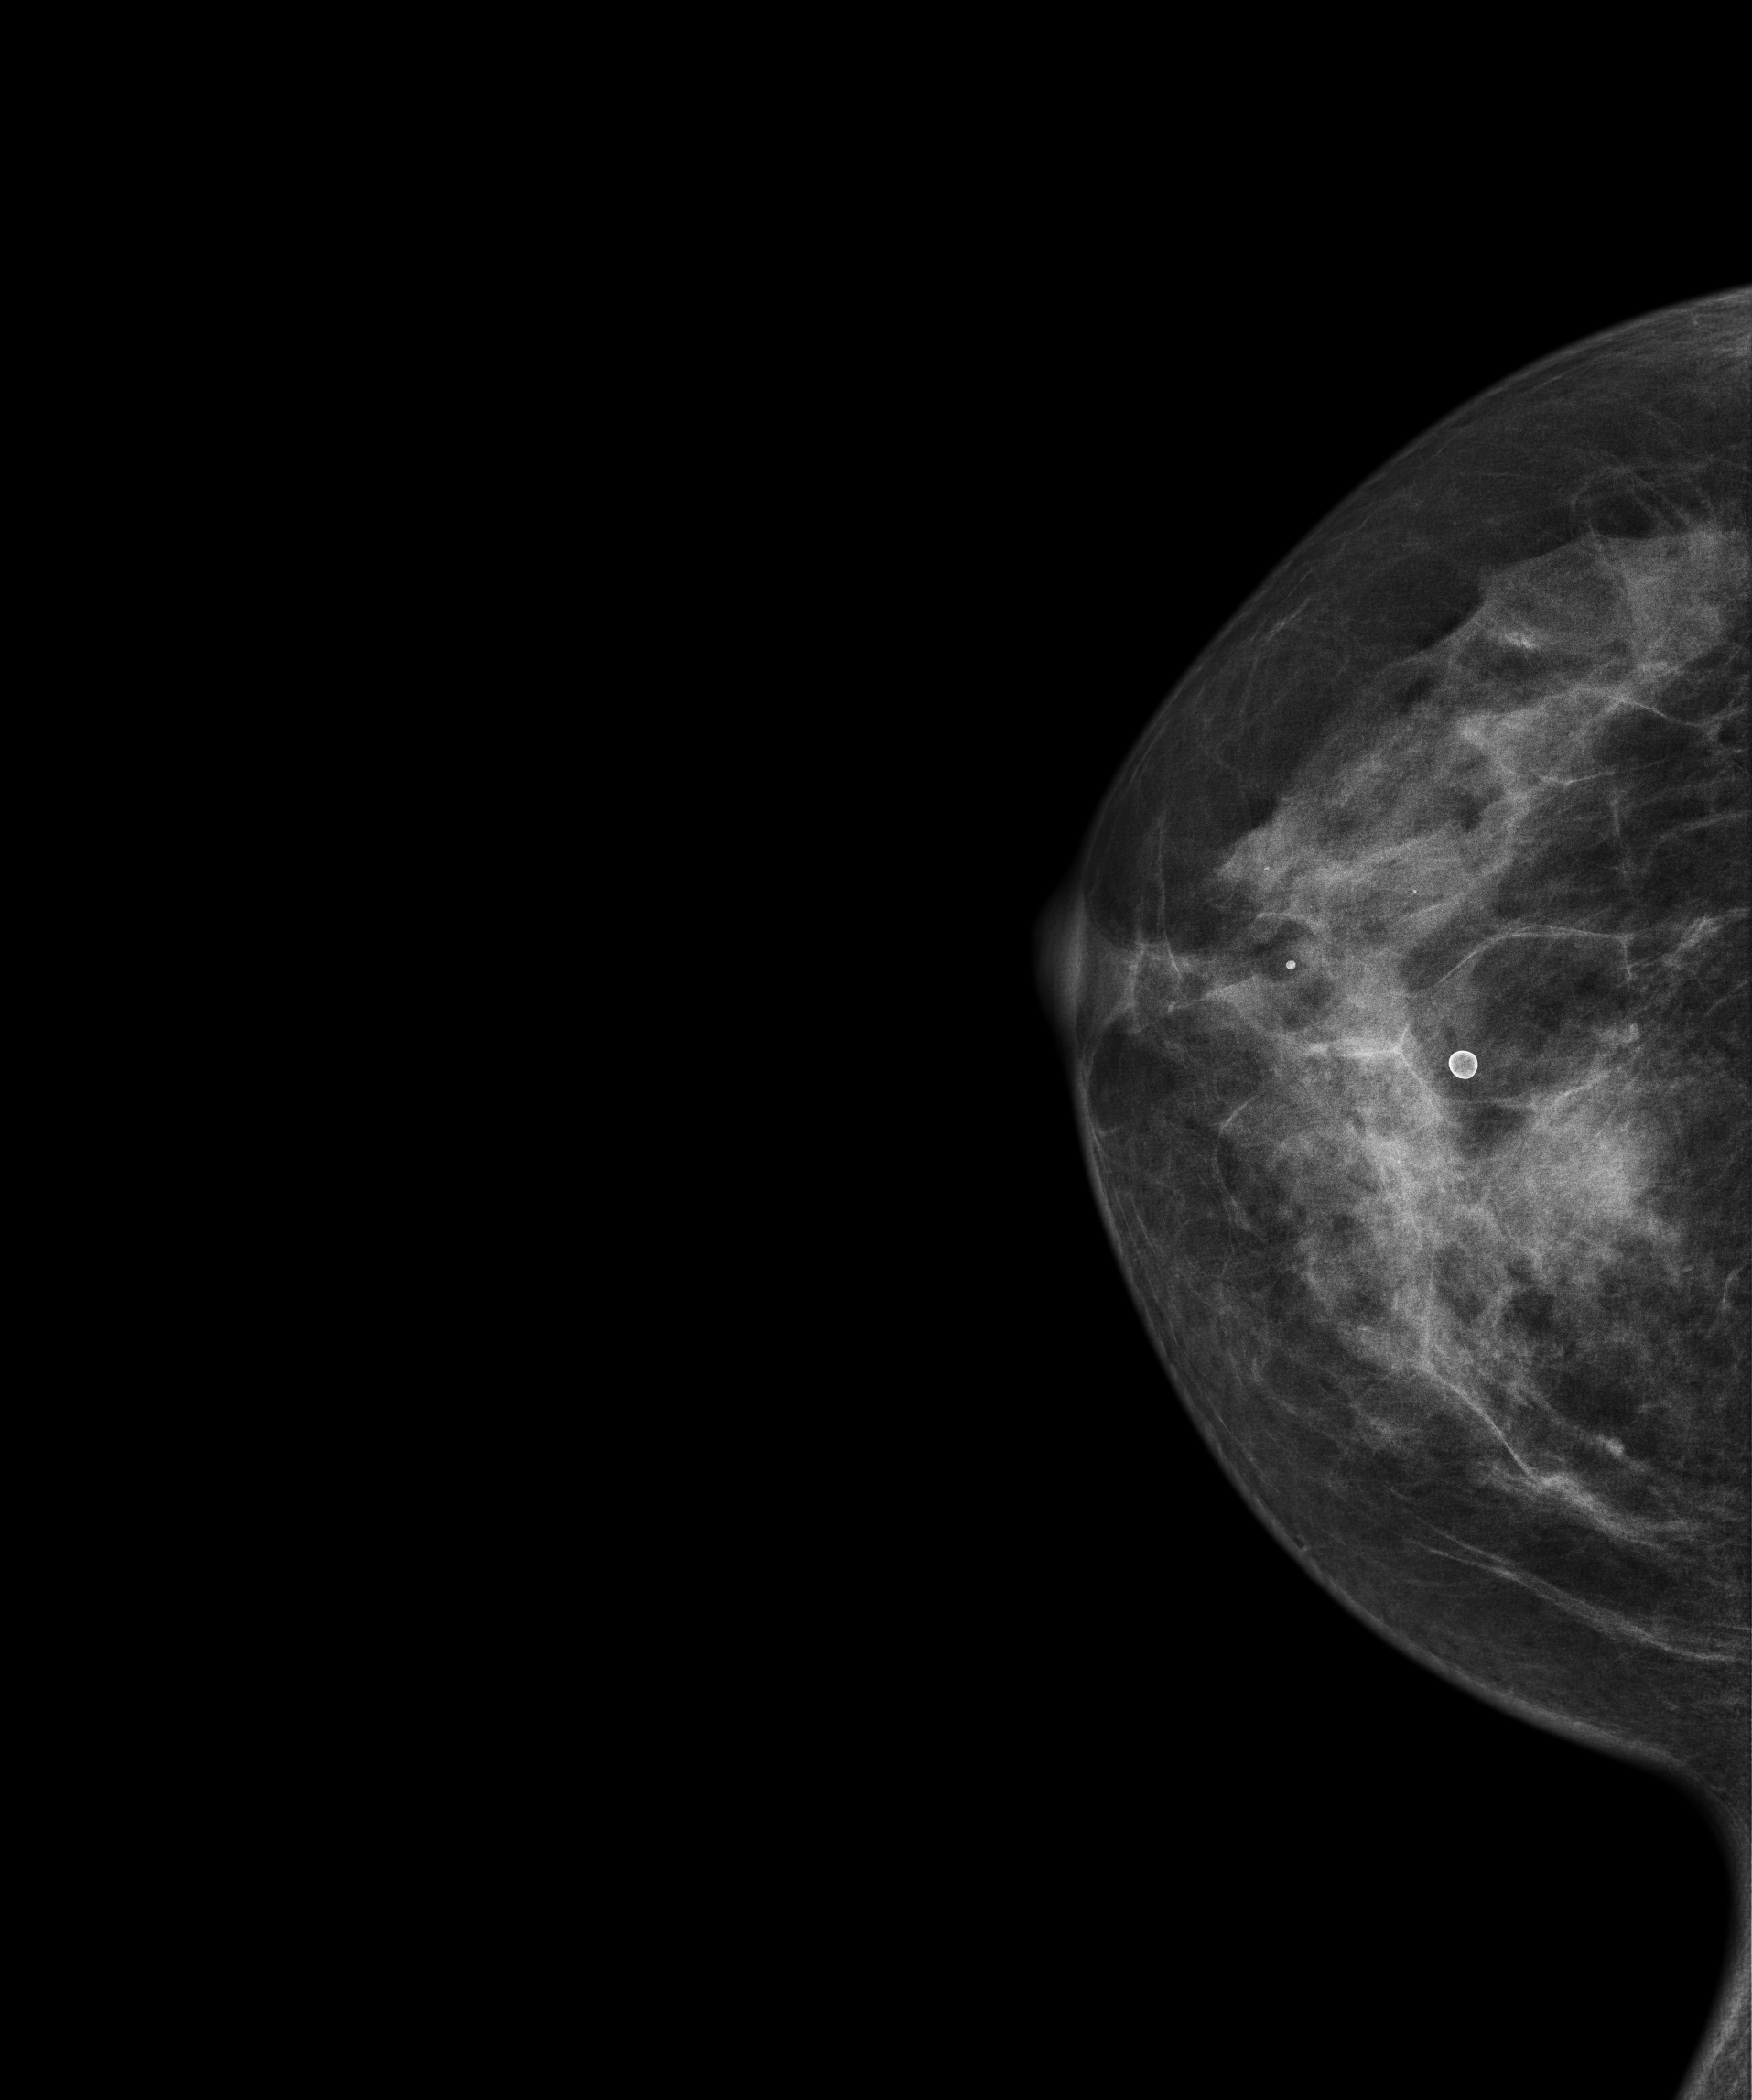
Right-breast mammogram, CC. 55-year-old patient.
This breast has a mass, biopsy-proven malignant. Molecular subtype: triple-negative.